Digital mammography. Right breast, CC projection. Patient age 64.
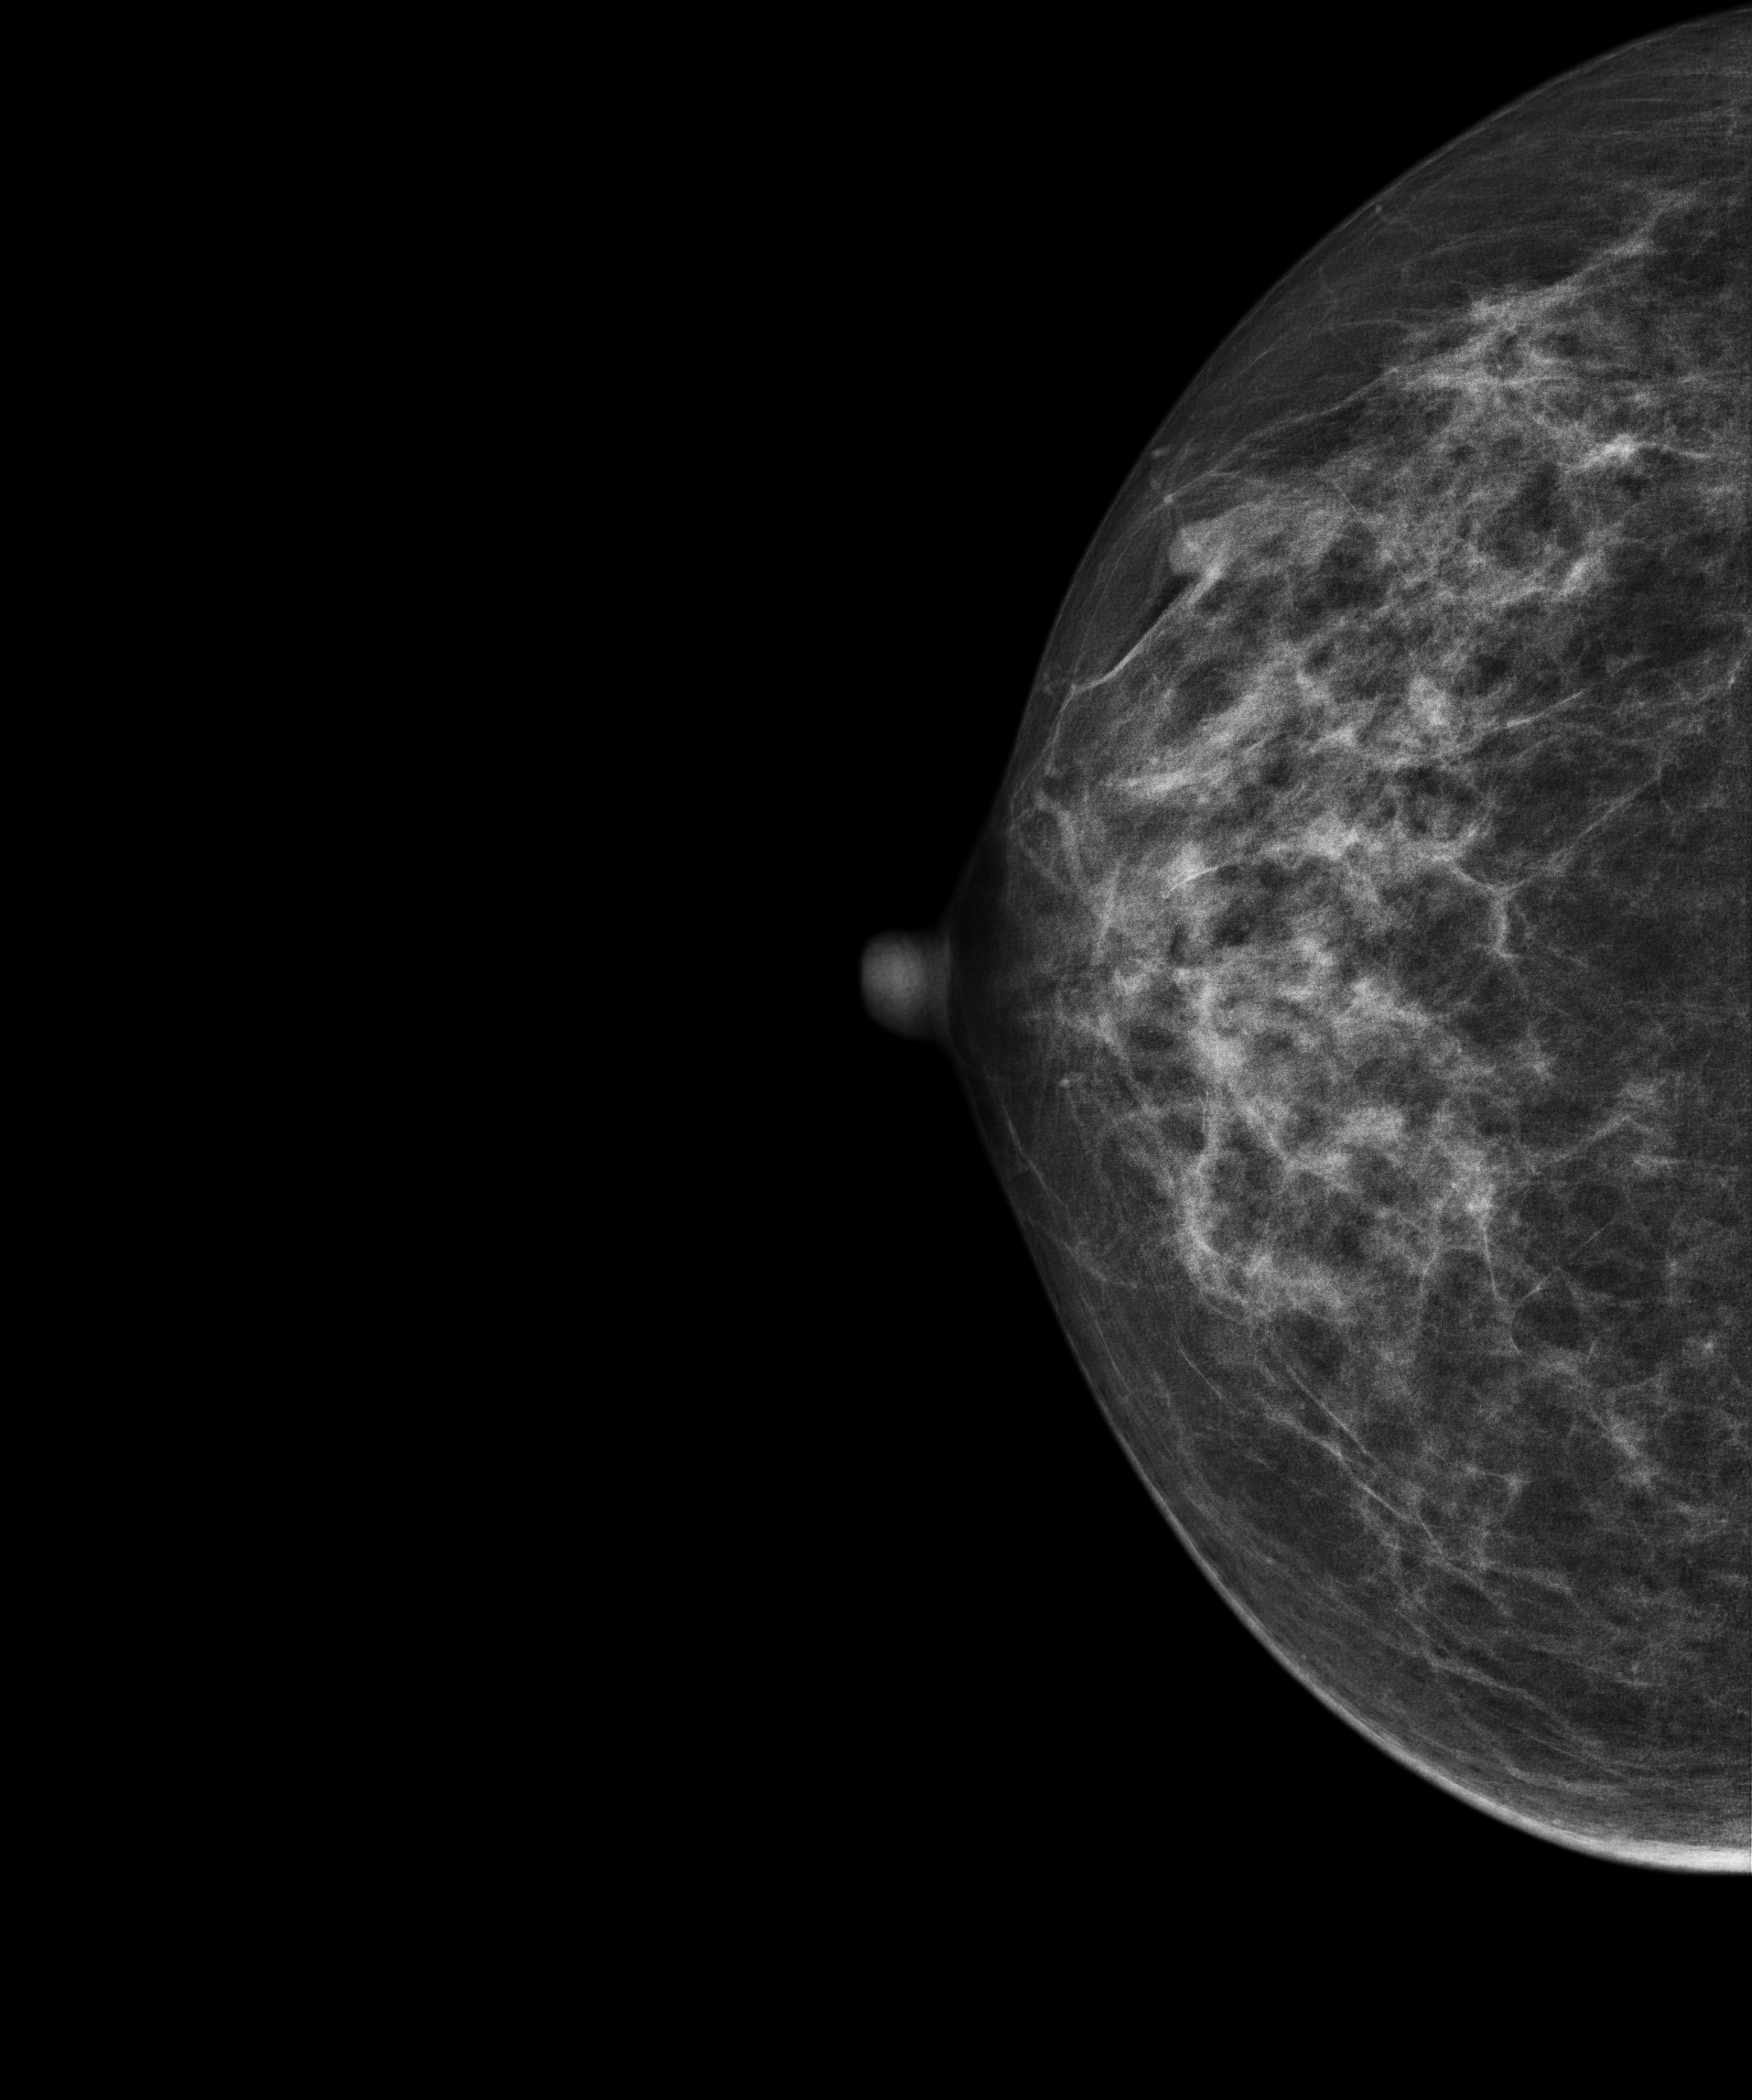
Contralateral breast — no documented abnormality on this side.